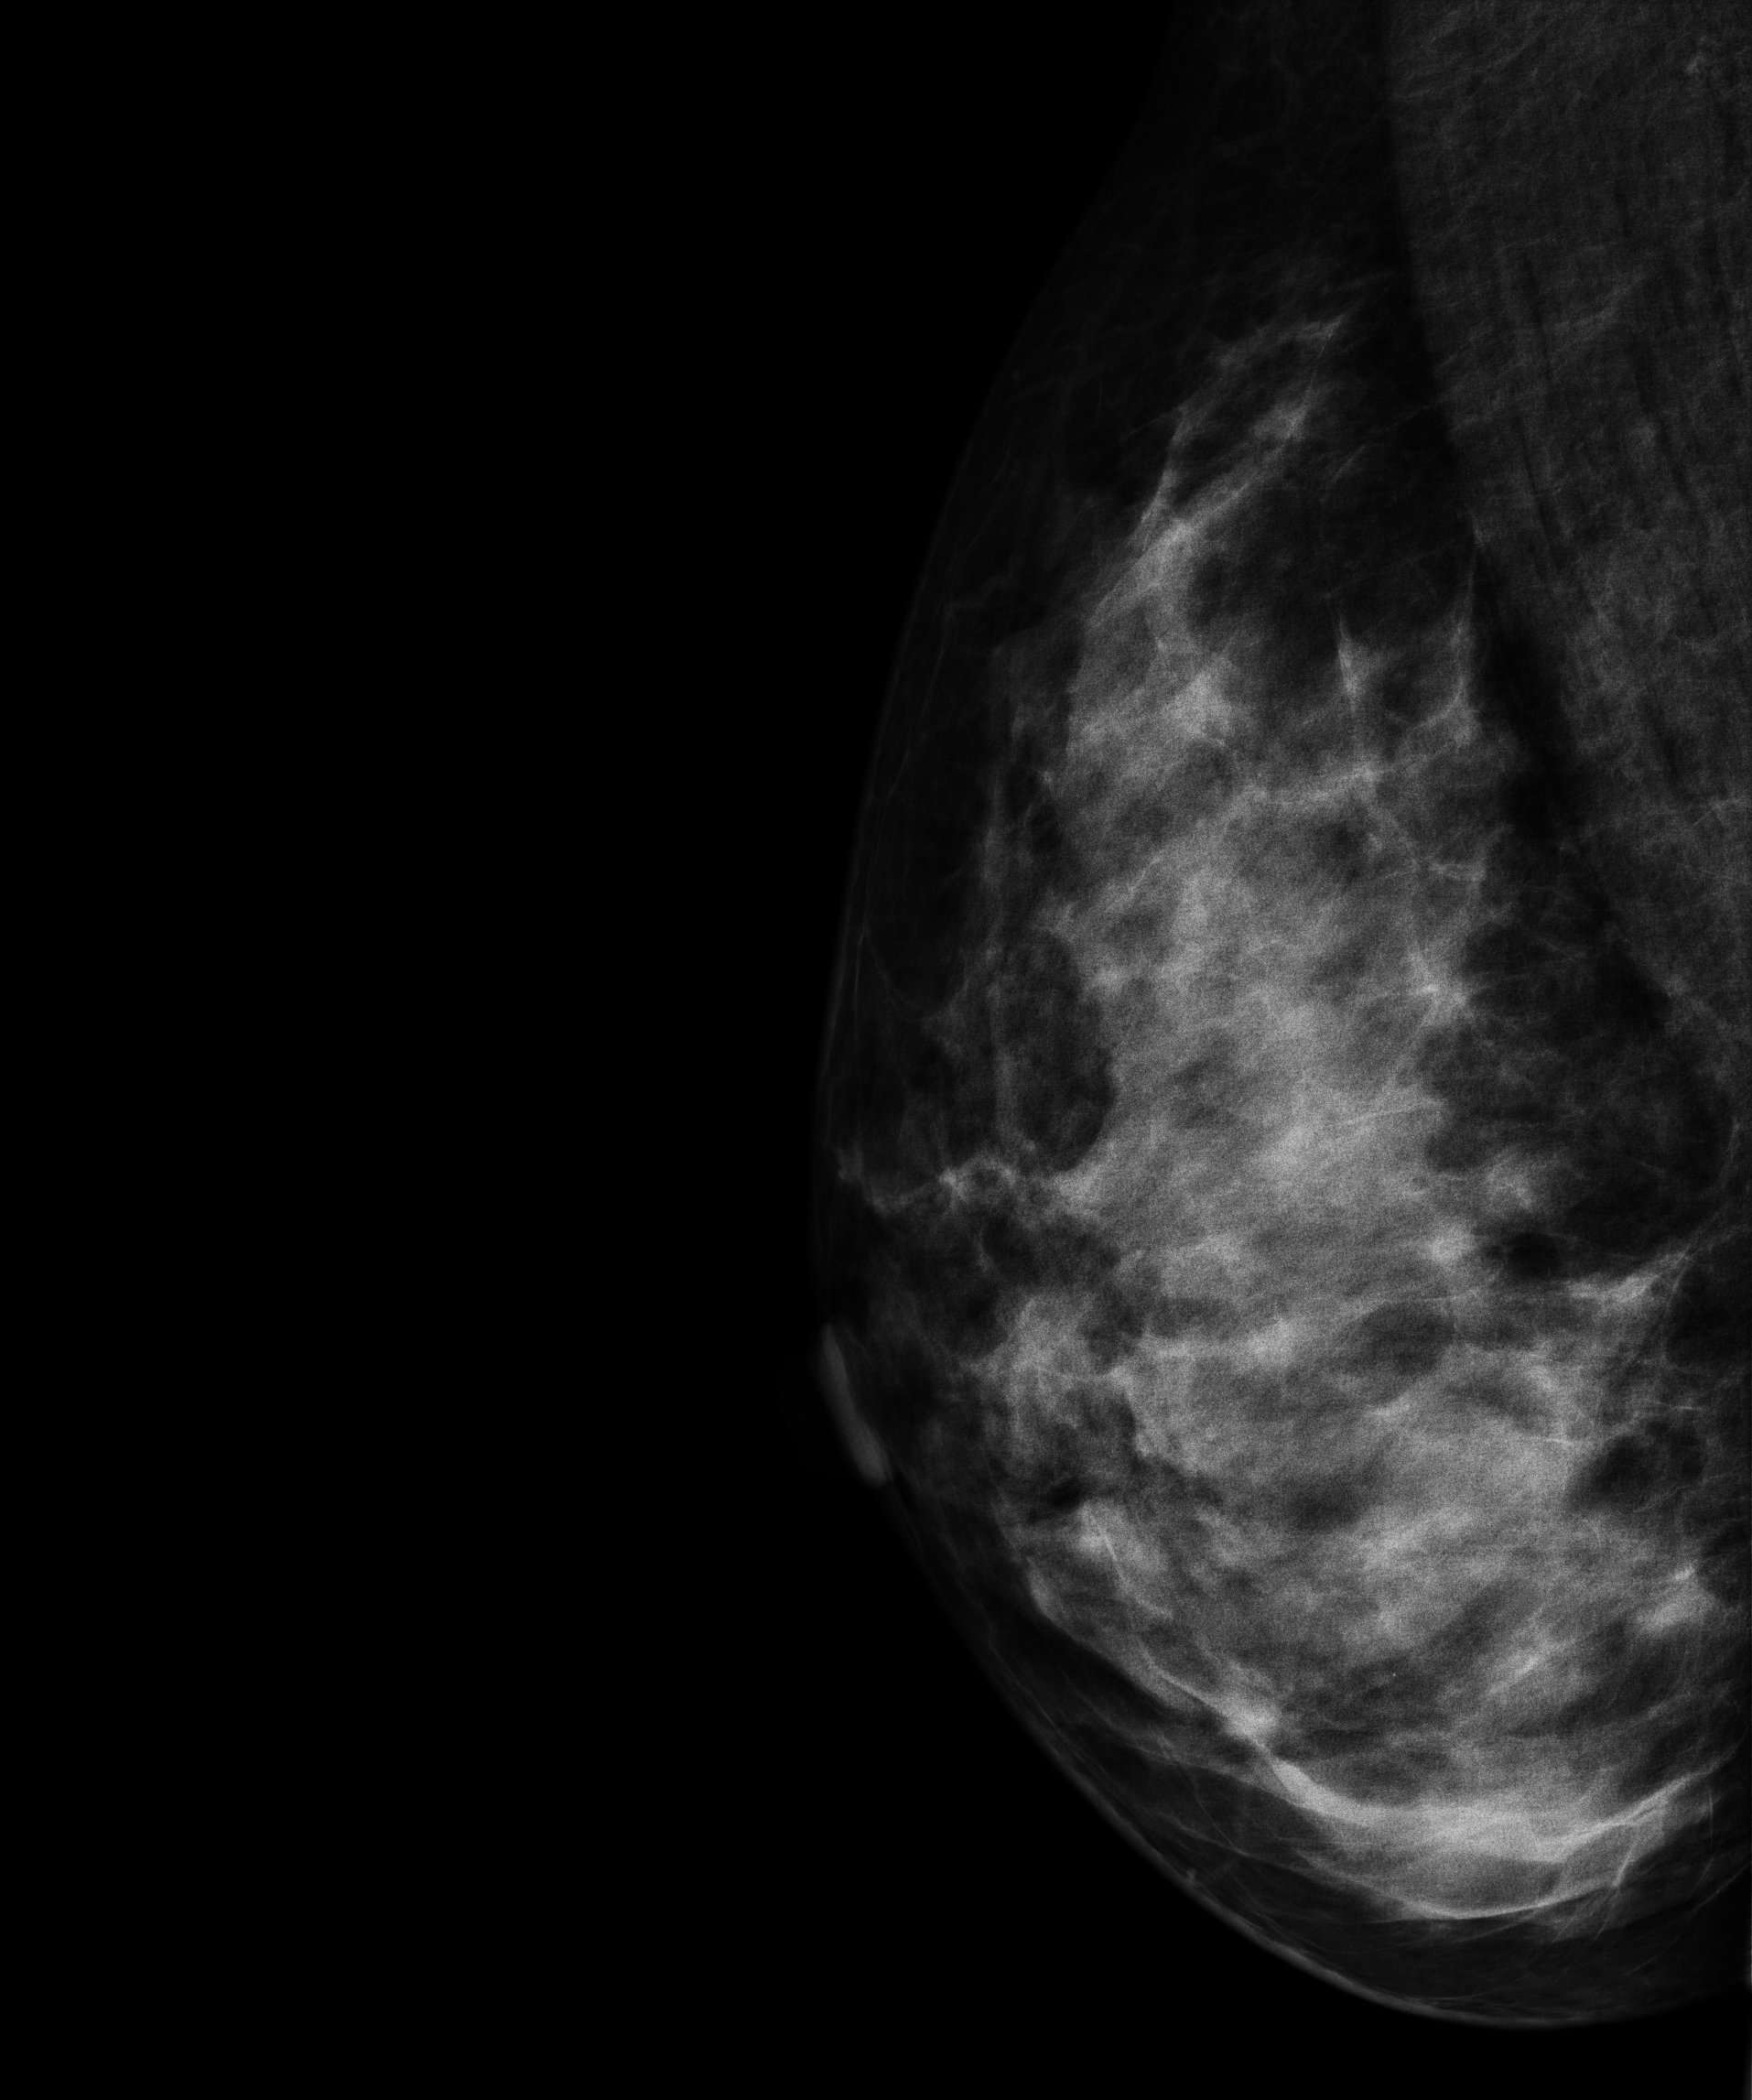
Mammogram — right MLO. Patient age 47.
Contralateral breast — no documented abnormality on this side.